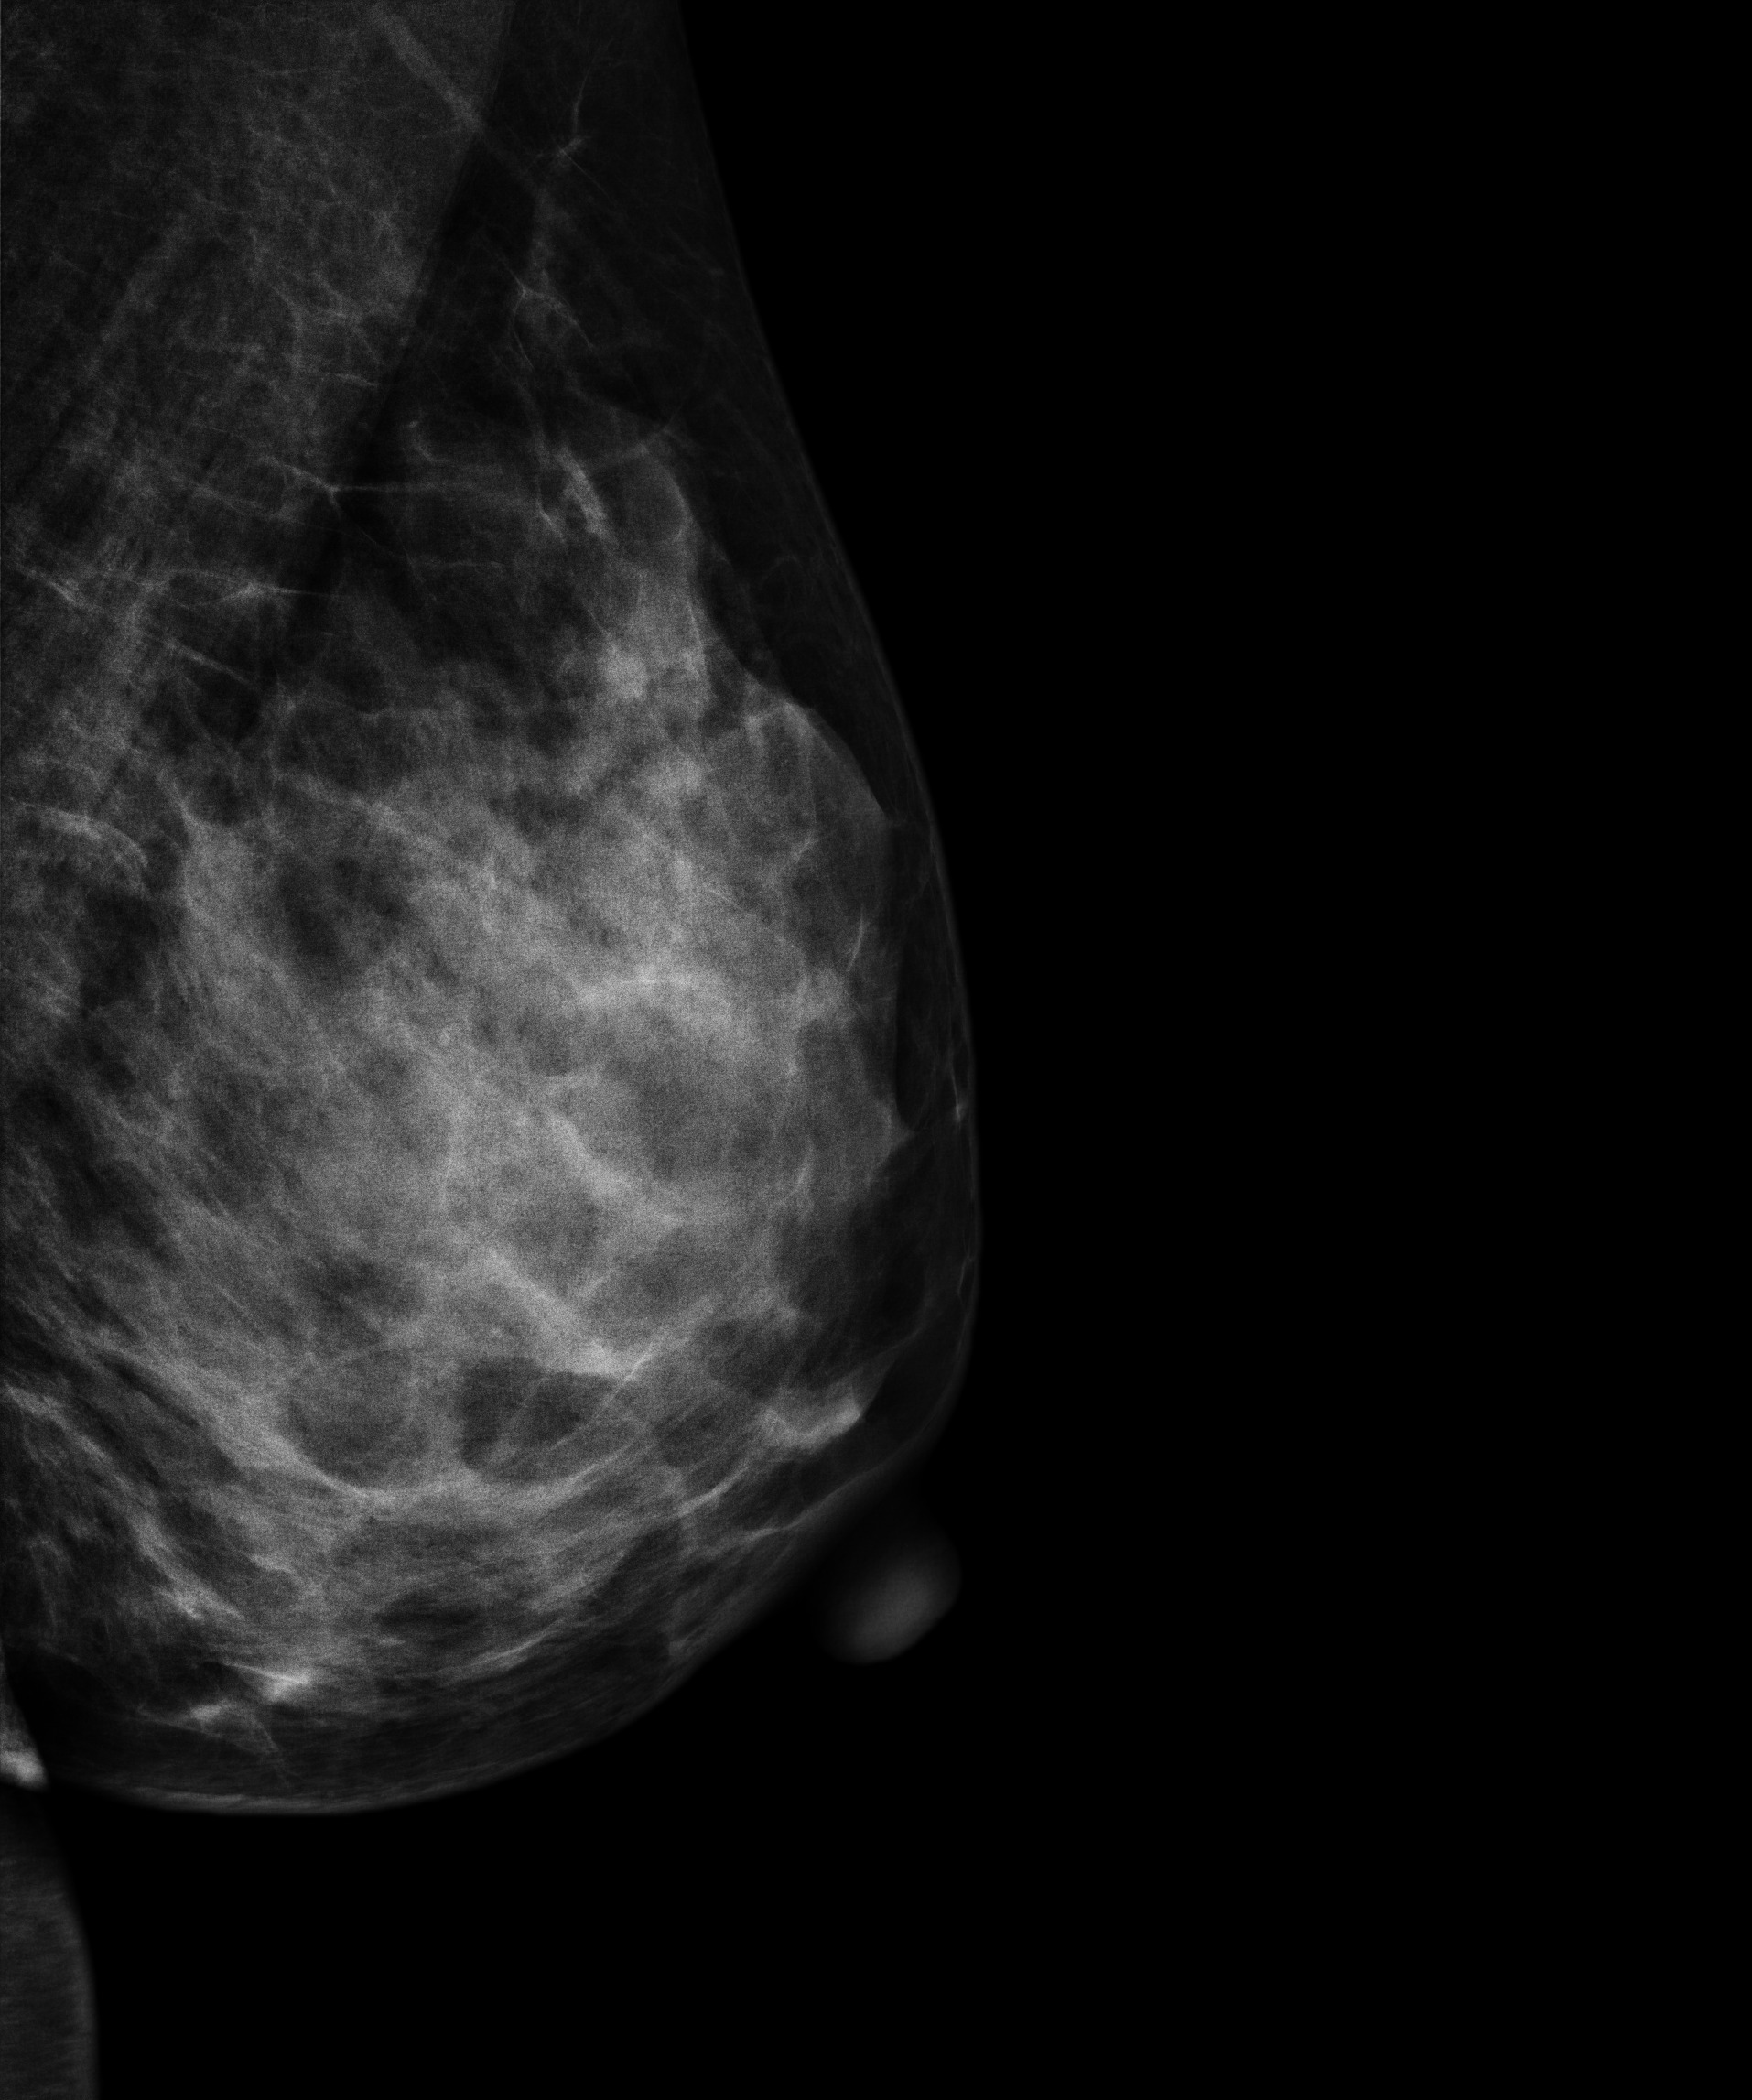
Mammogram, left breast, MLO view. 51 y/o patient.
This breast has a mass, histologically confirmed benign.